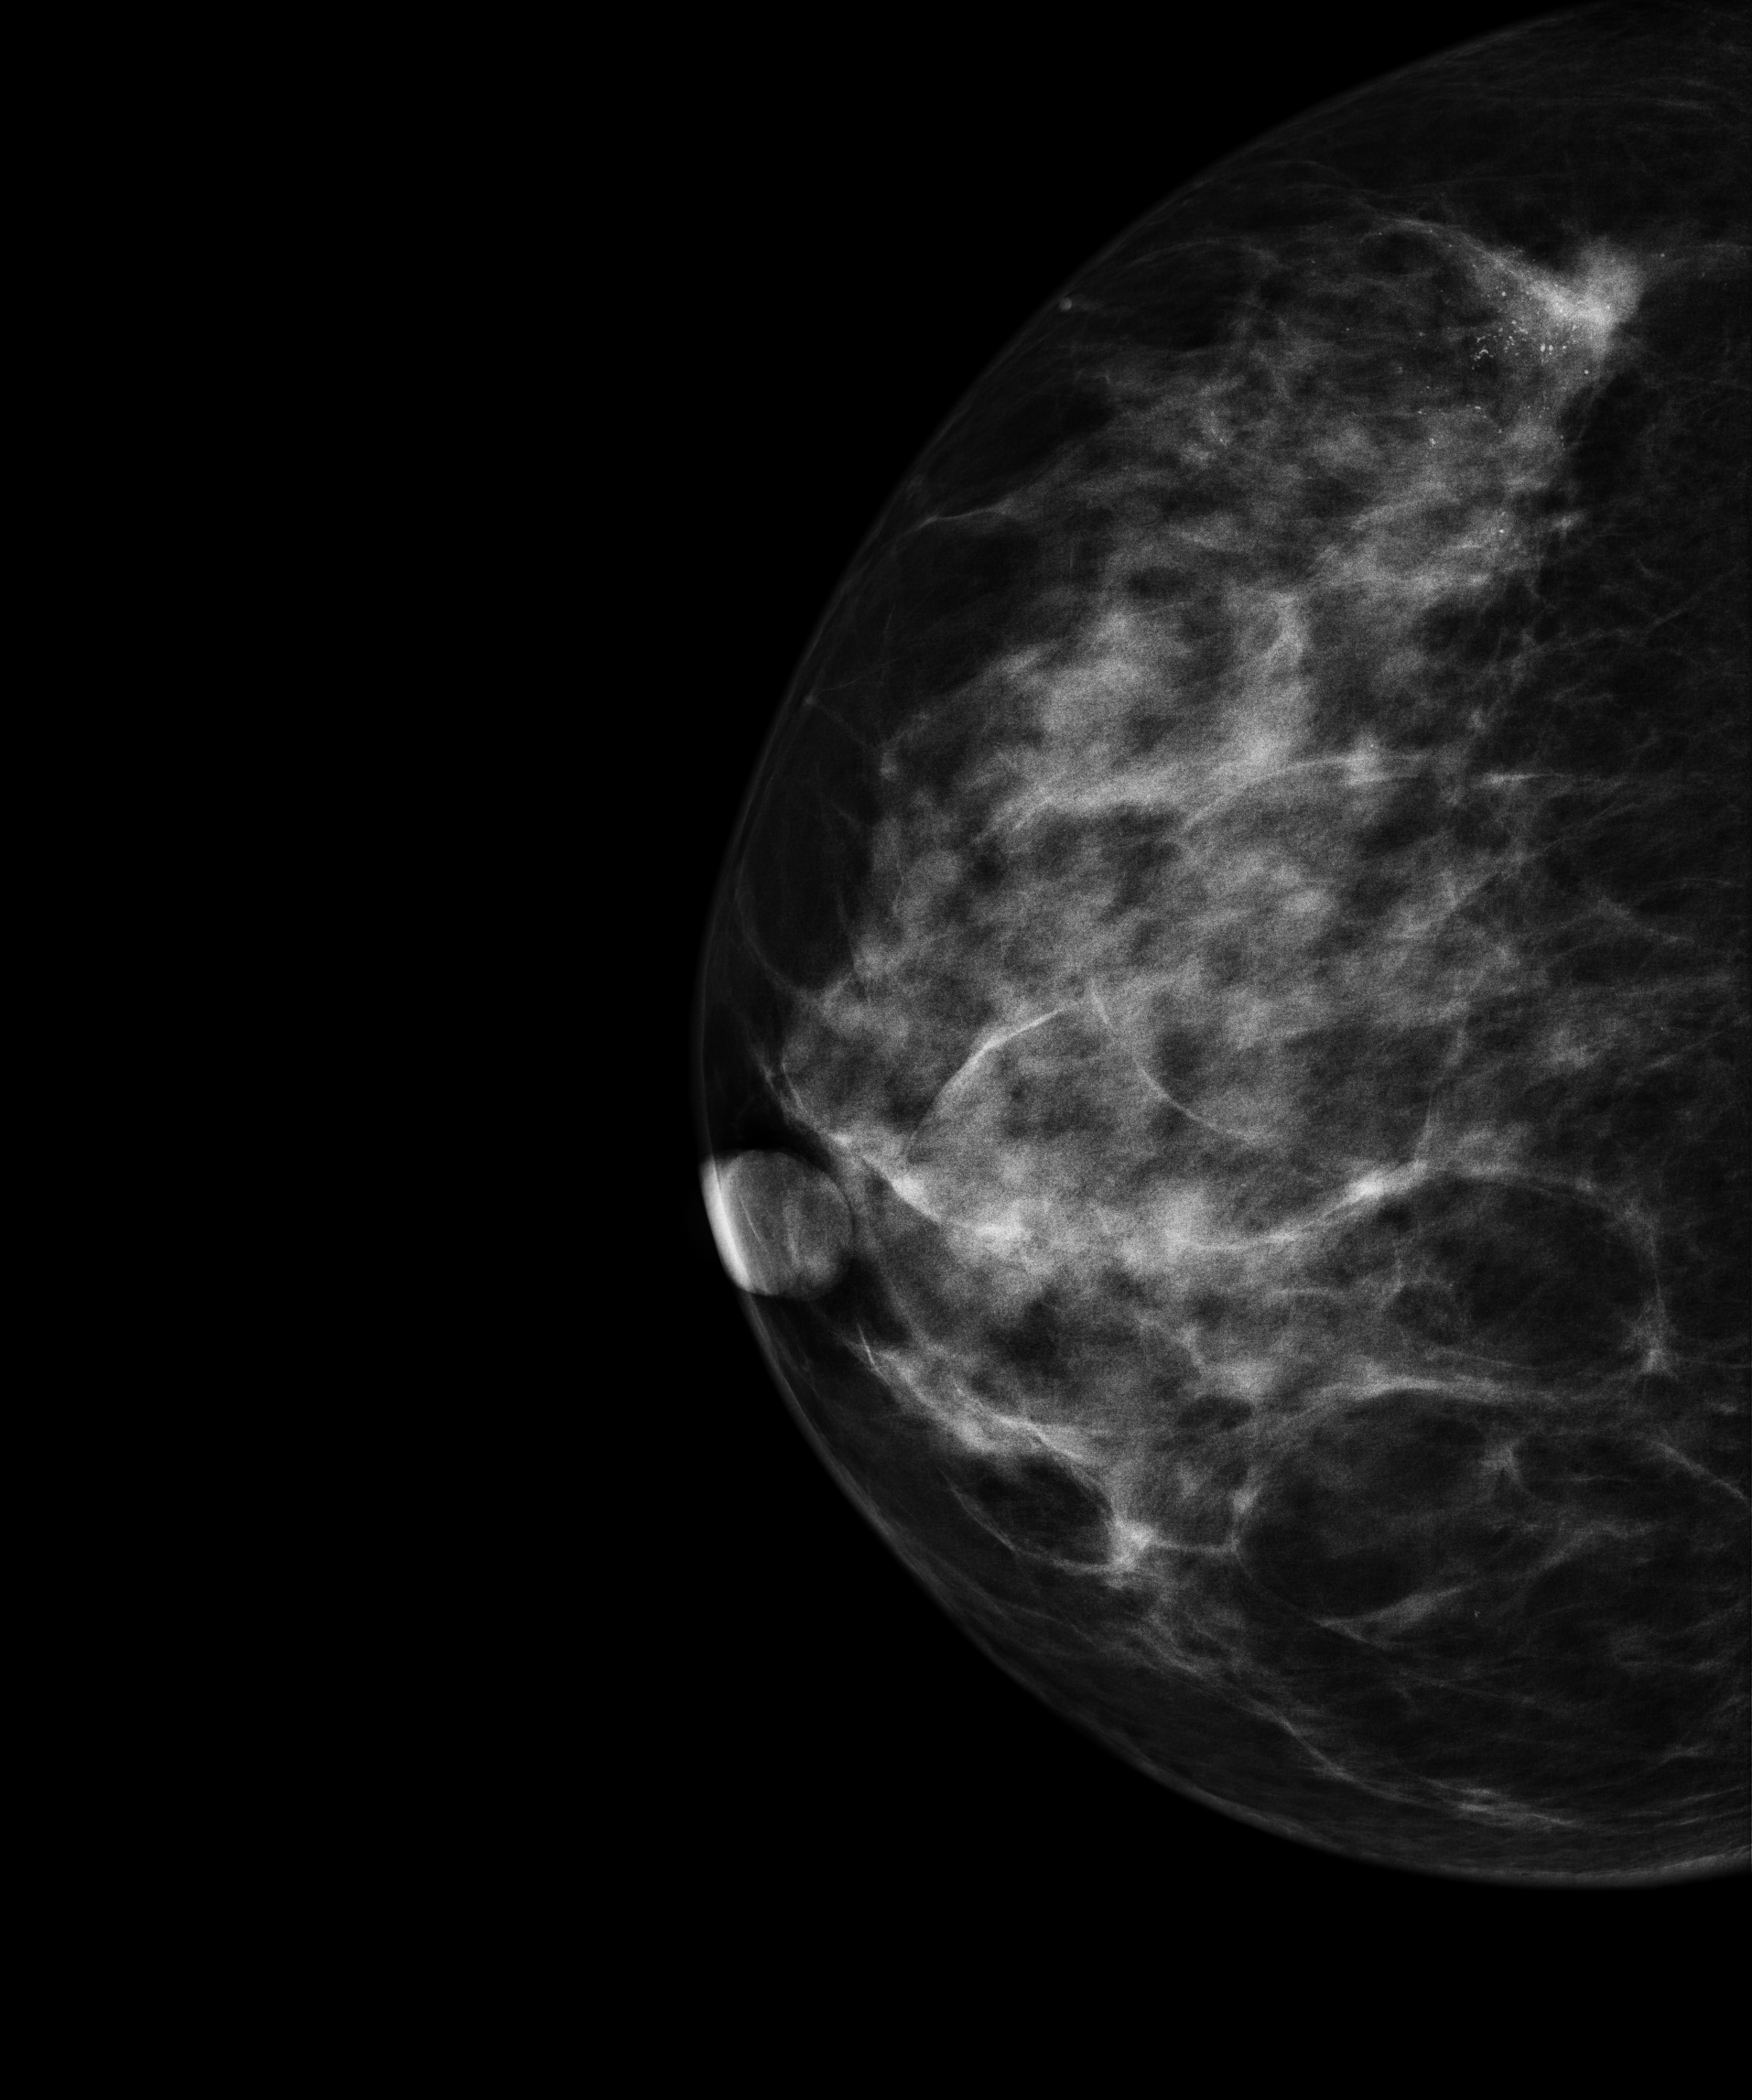
Right-breast mammogram, CC. 46-year-old patient.
This breast has a mass and calcifications, biopsy-confirmed malignant. Molecular subtype: luminal A.